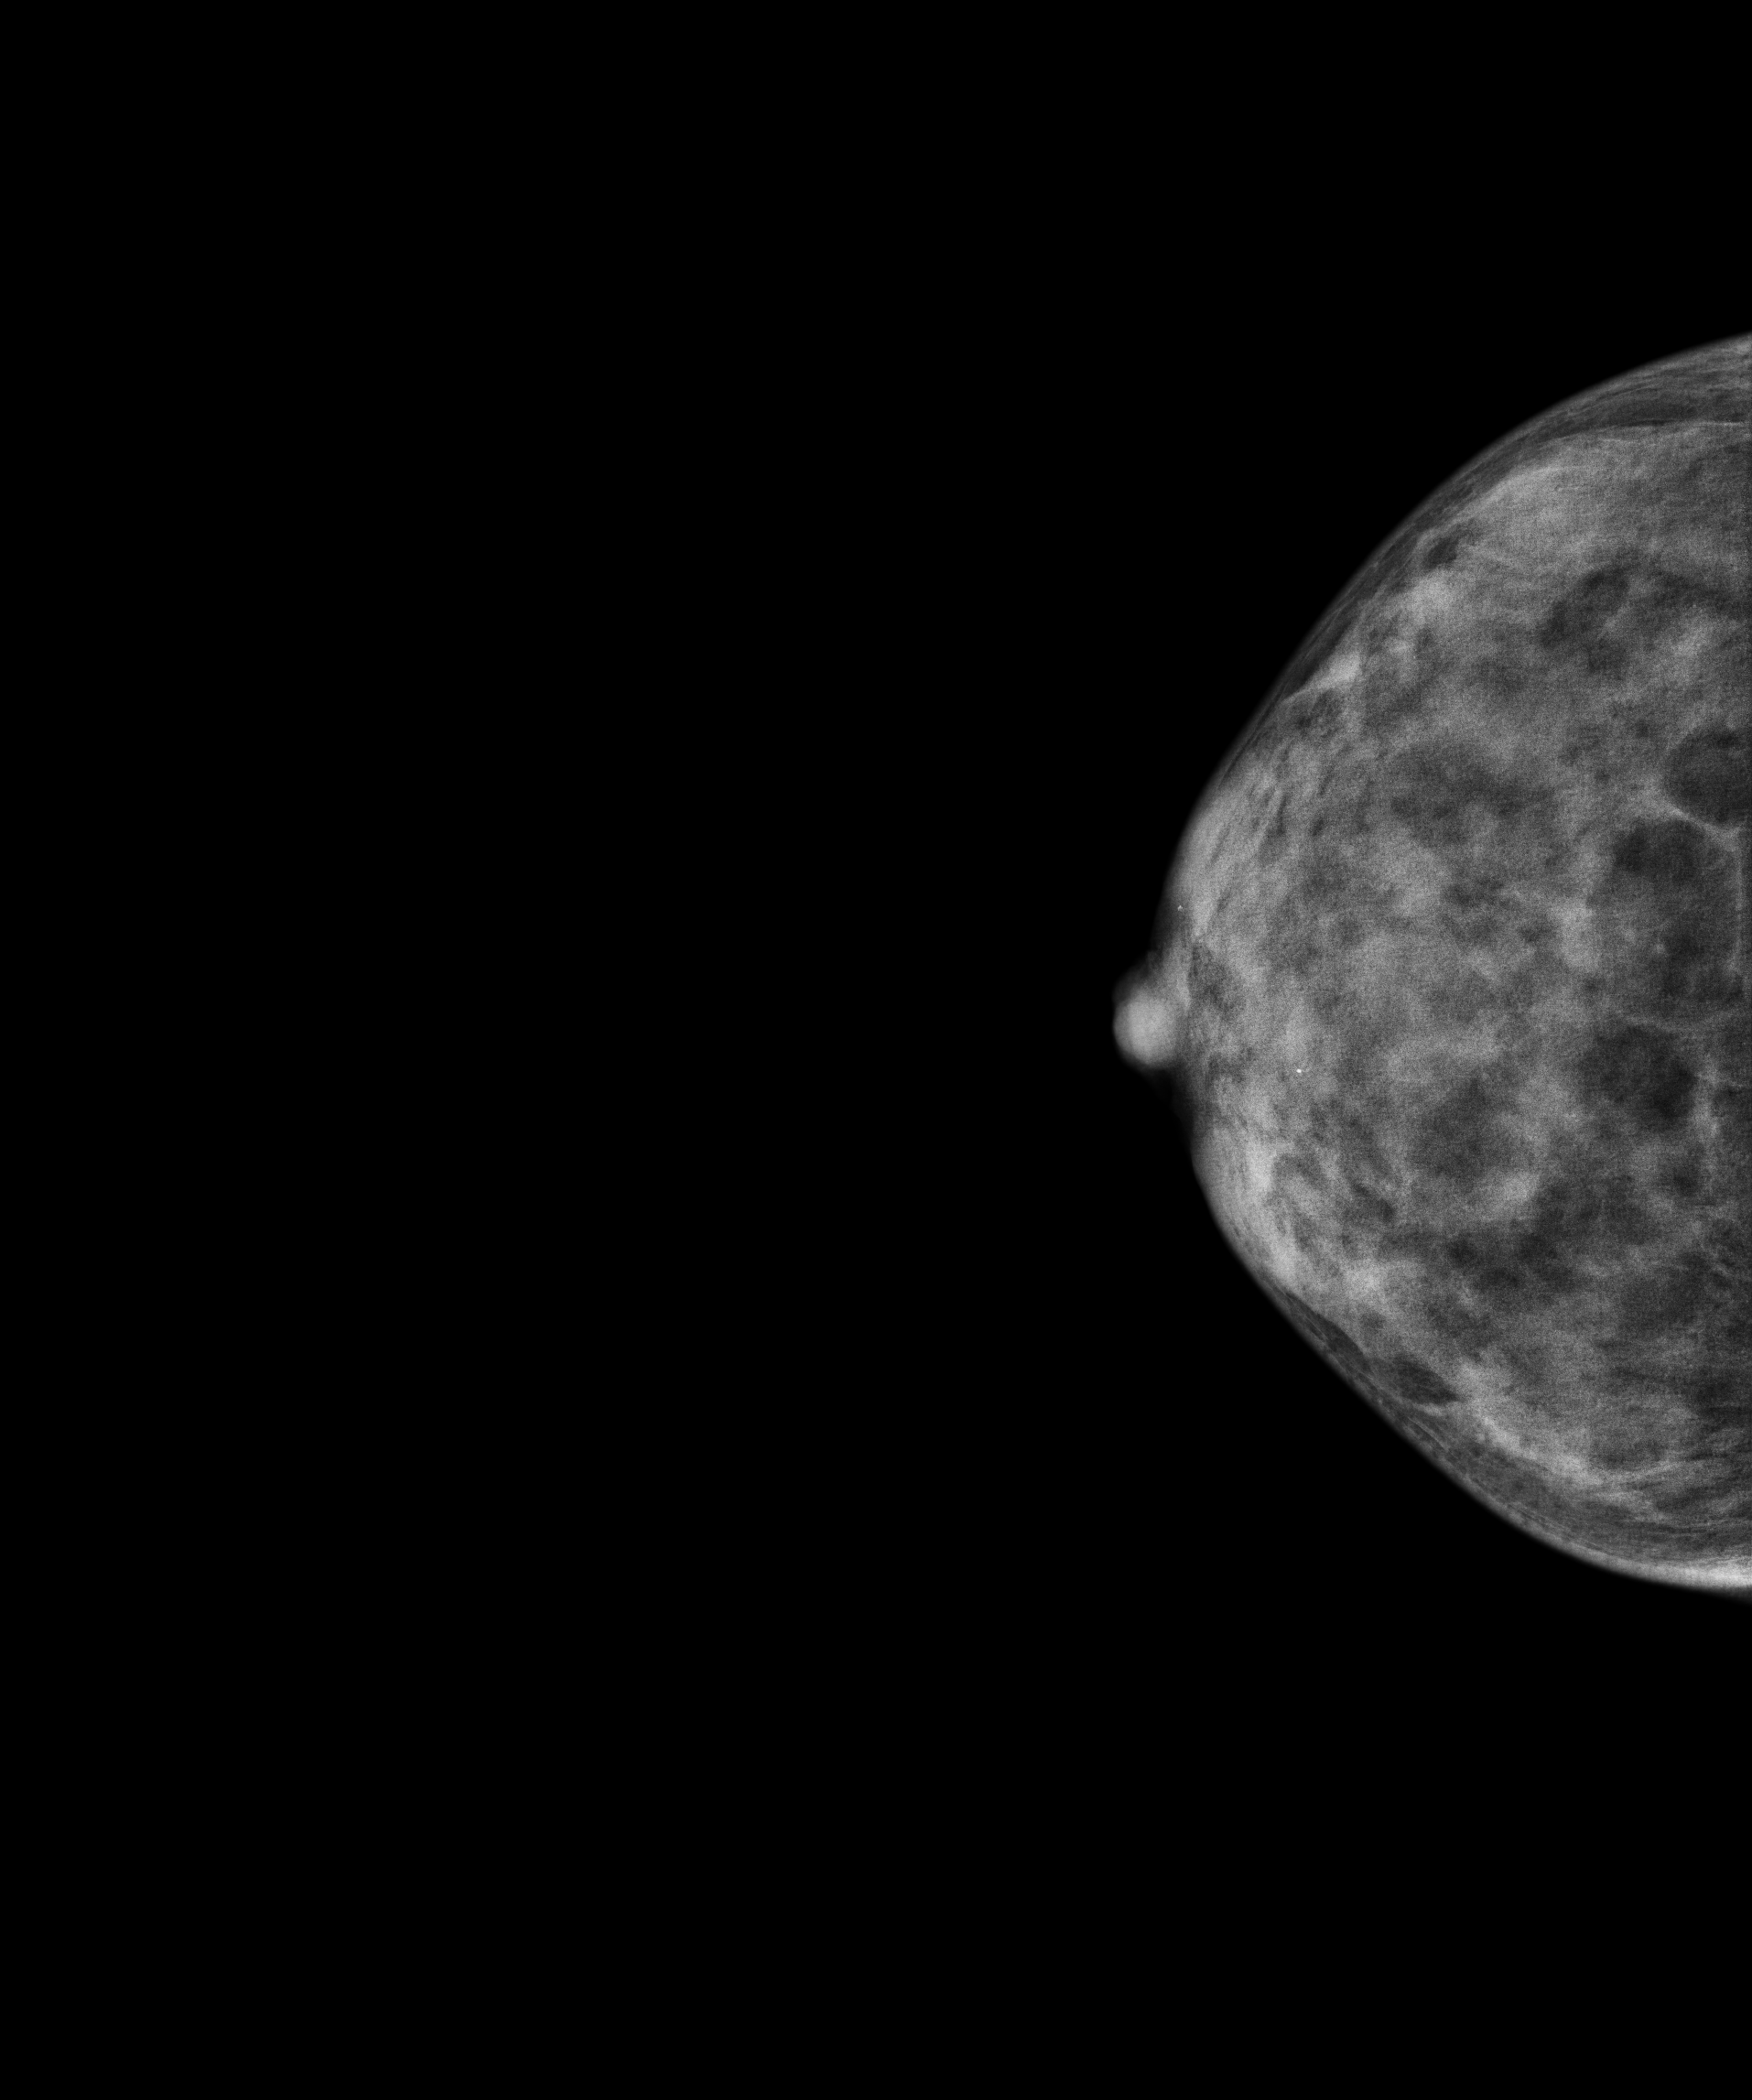
CC mammogram of the right breast. Patient age 46.
Contralateral breast — no documented abnormality on this side.